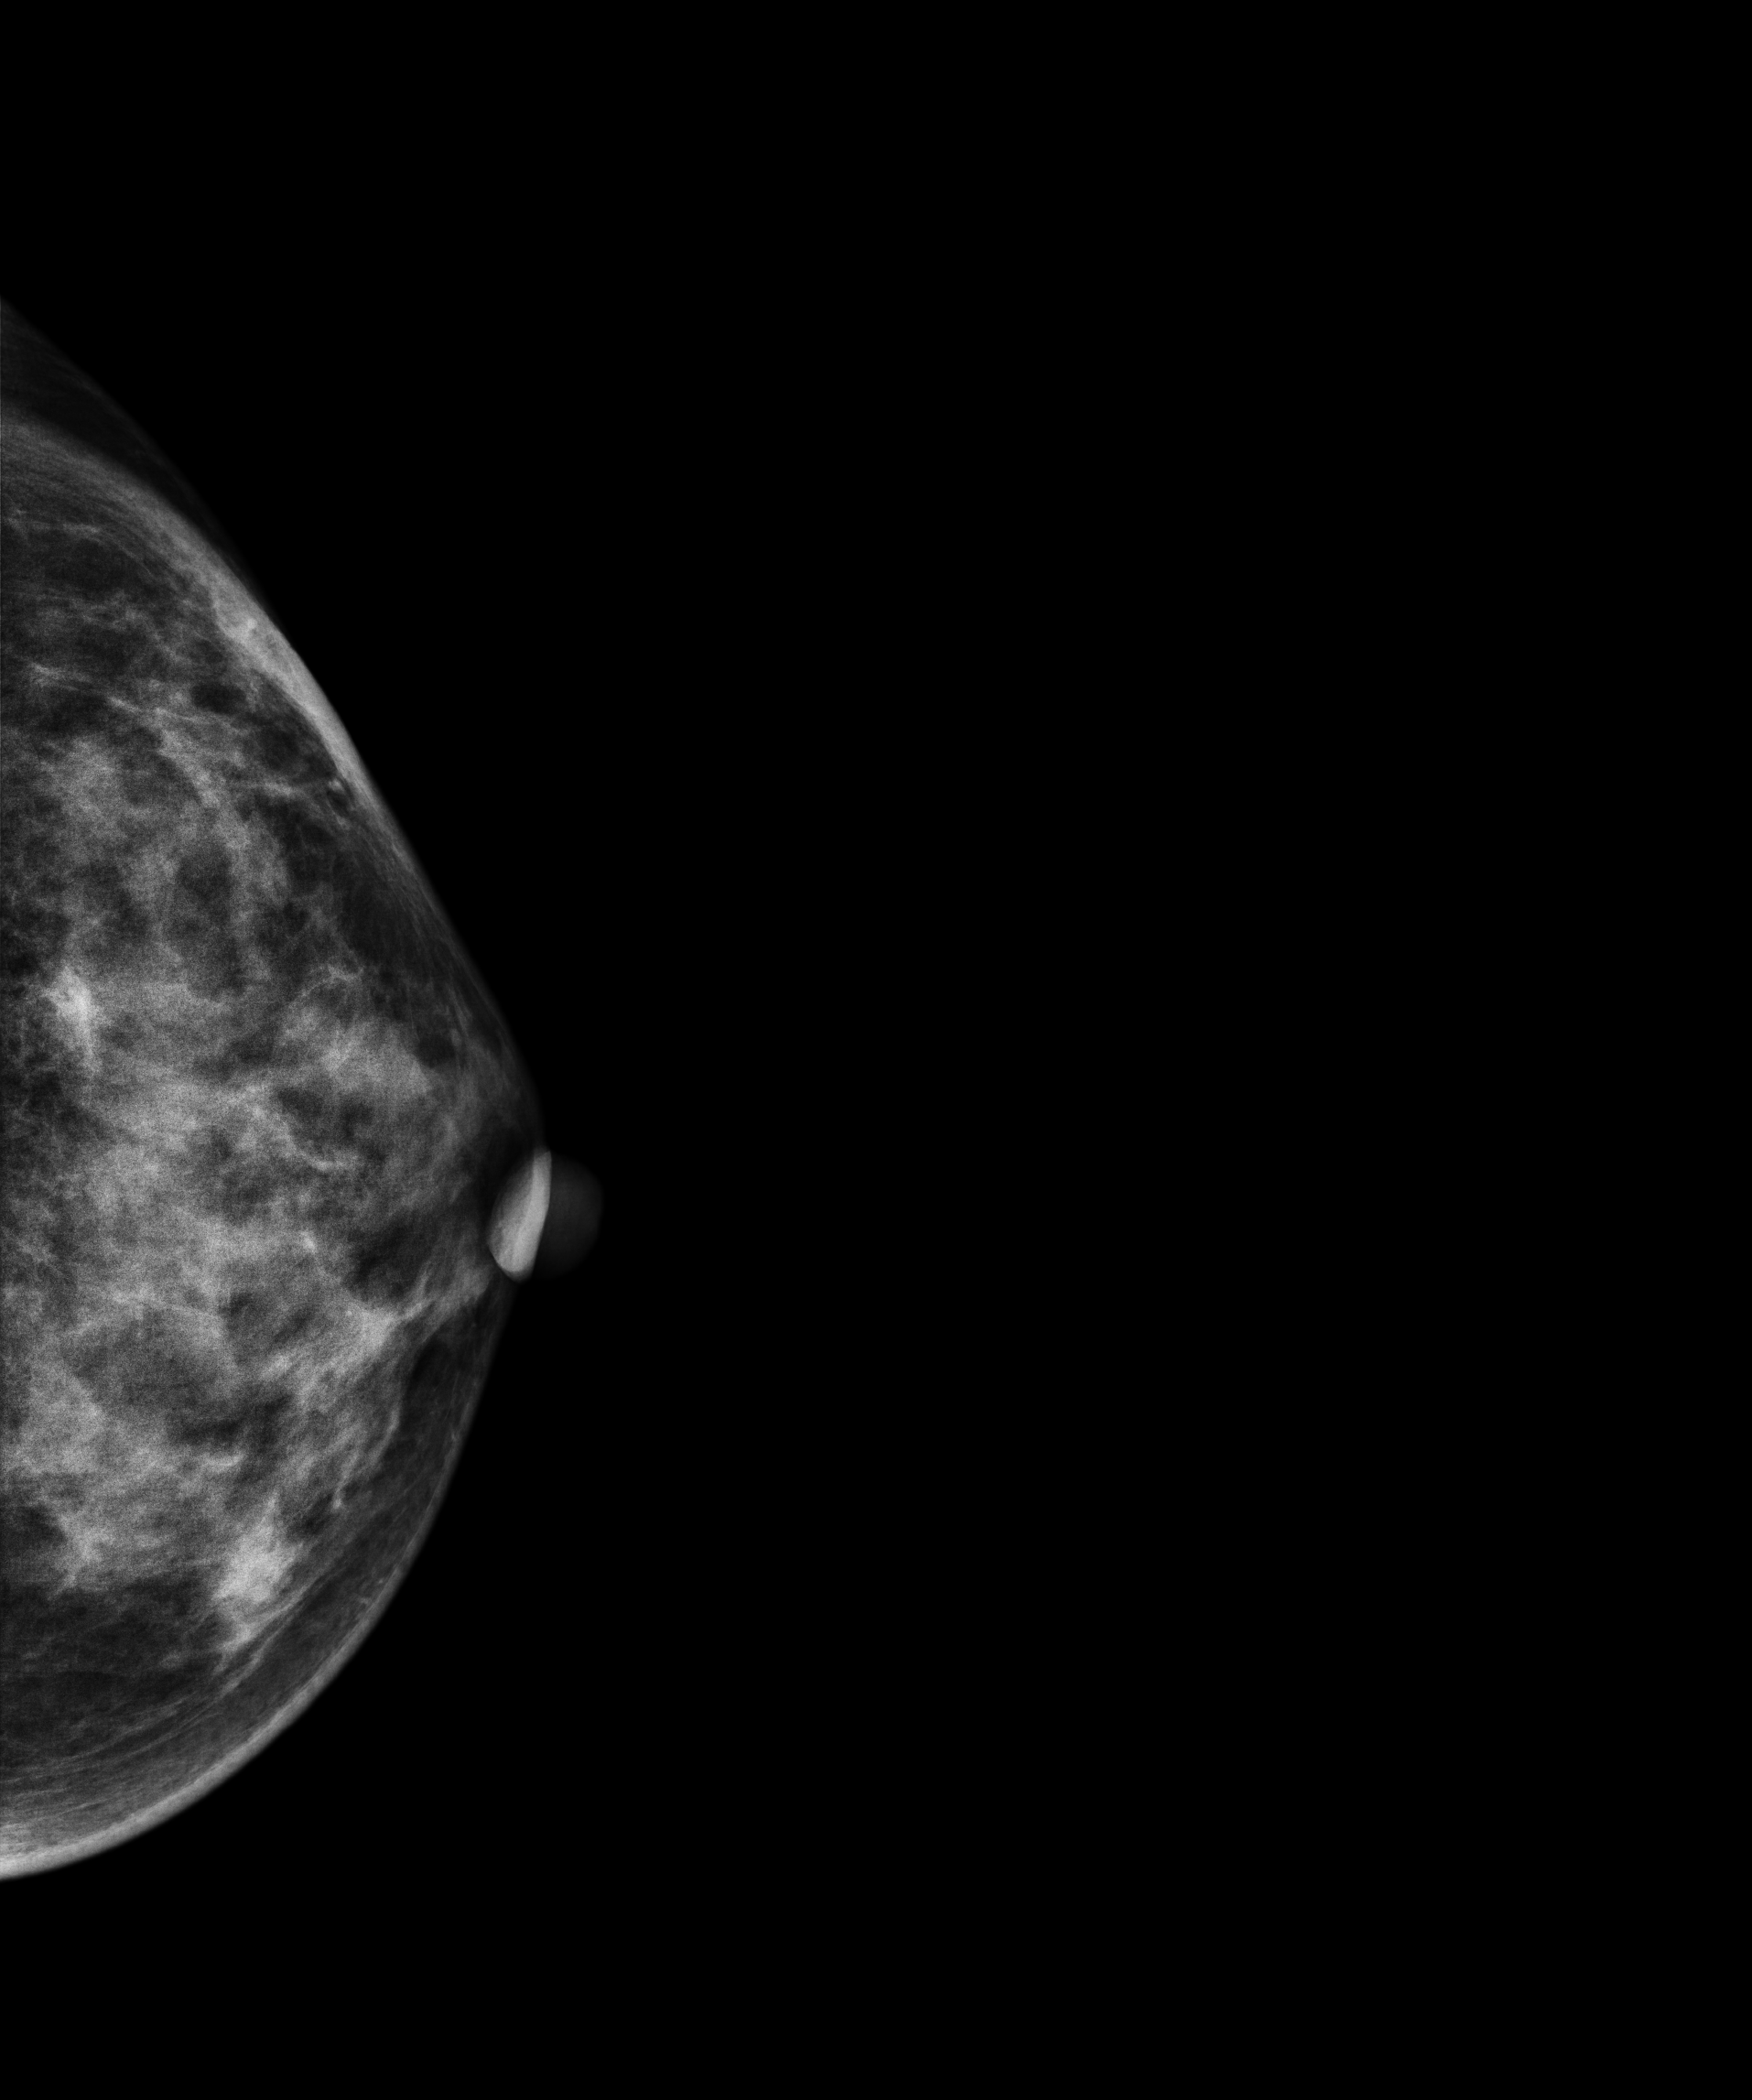
Digital mammography. Left breast, cranio-caudal projection. 44-year-old patient.
This breast has a mass, pathology-confirmed malignant.